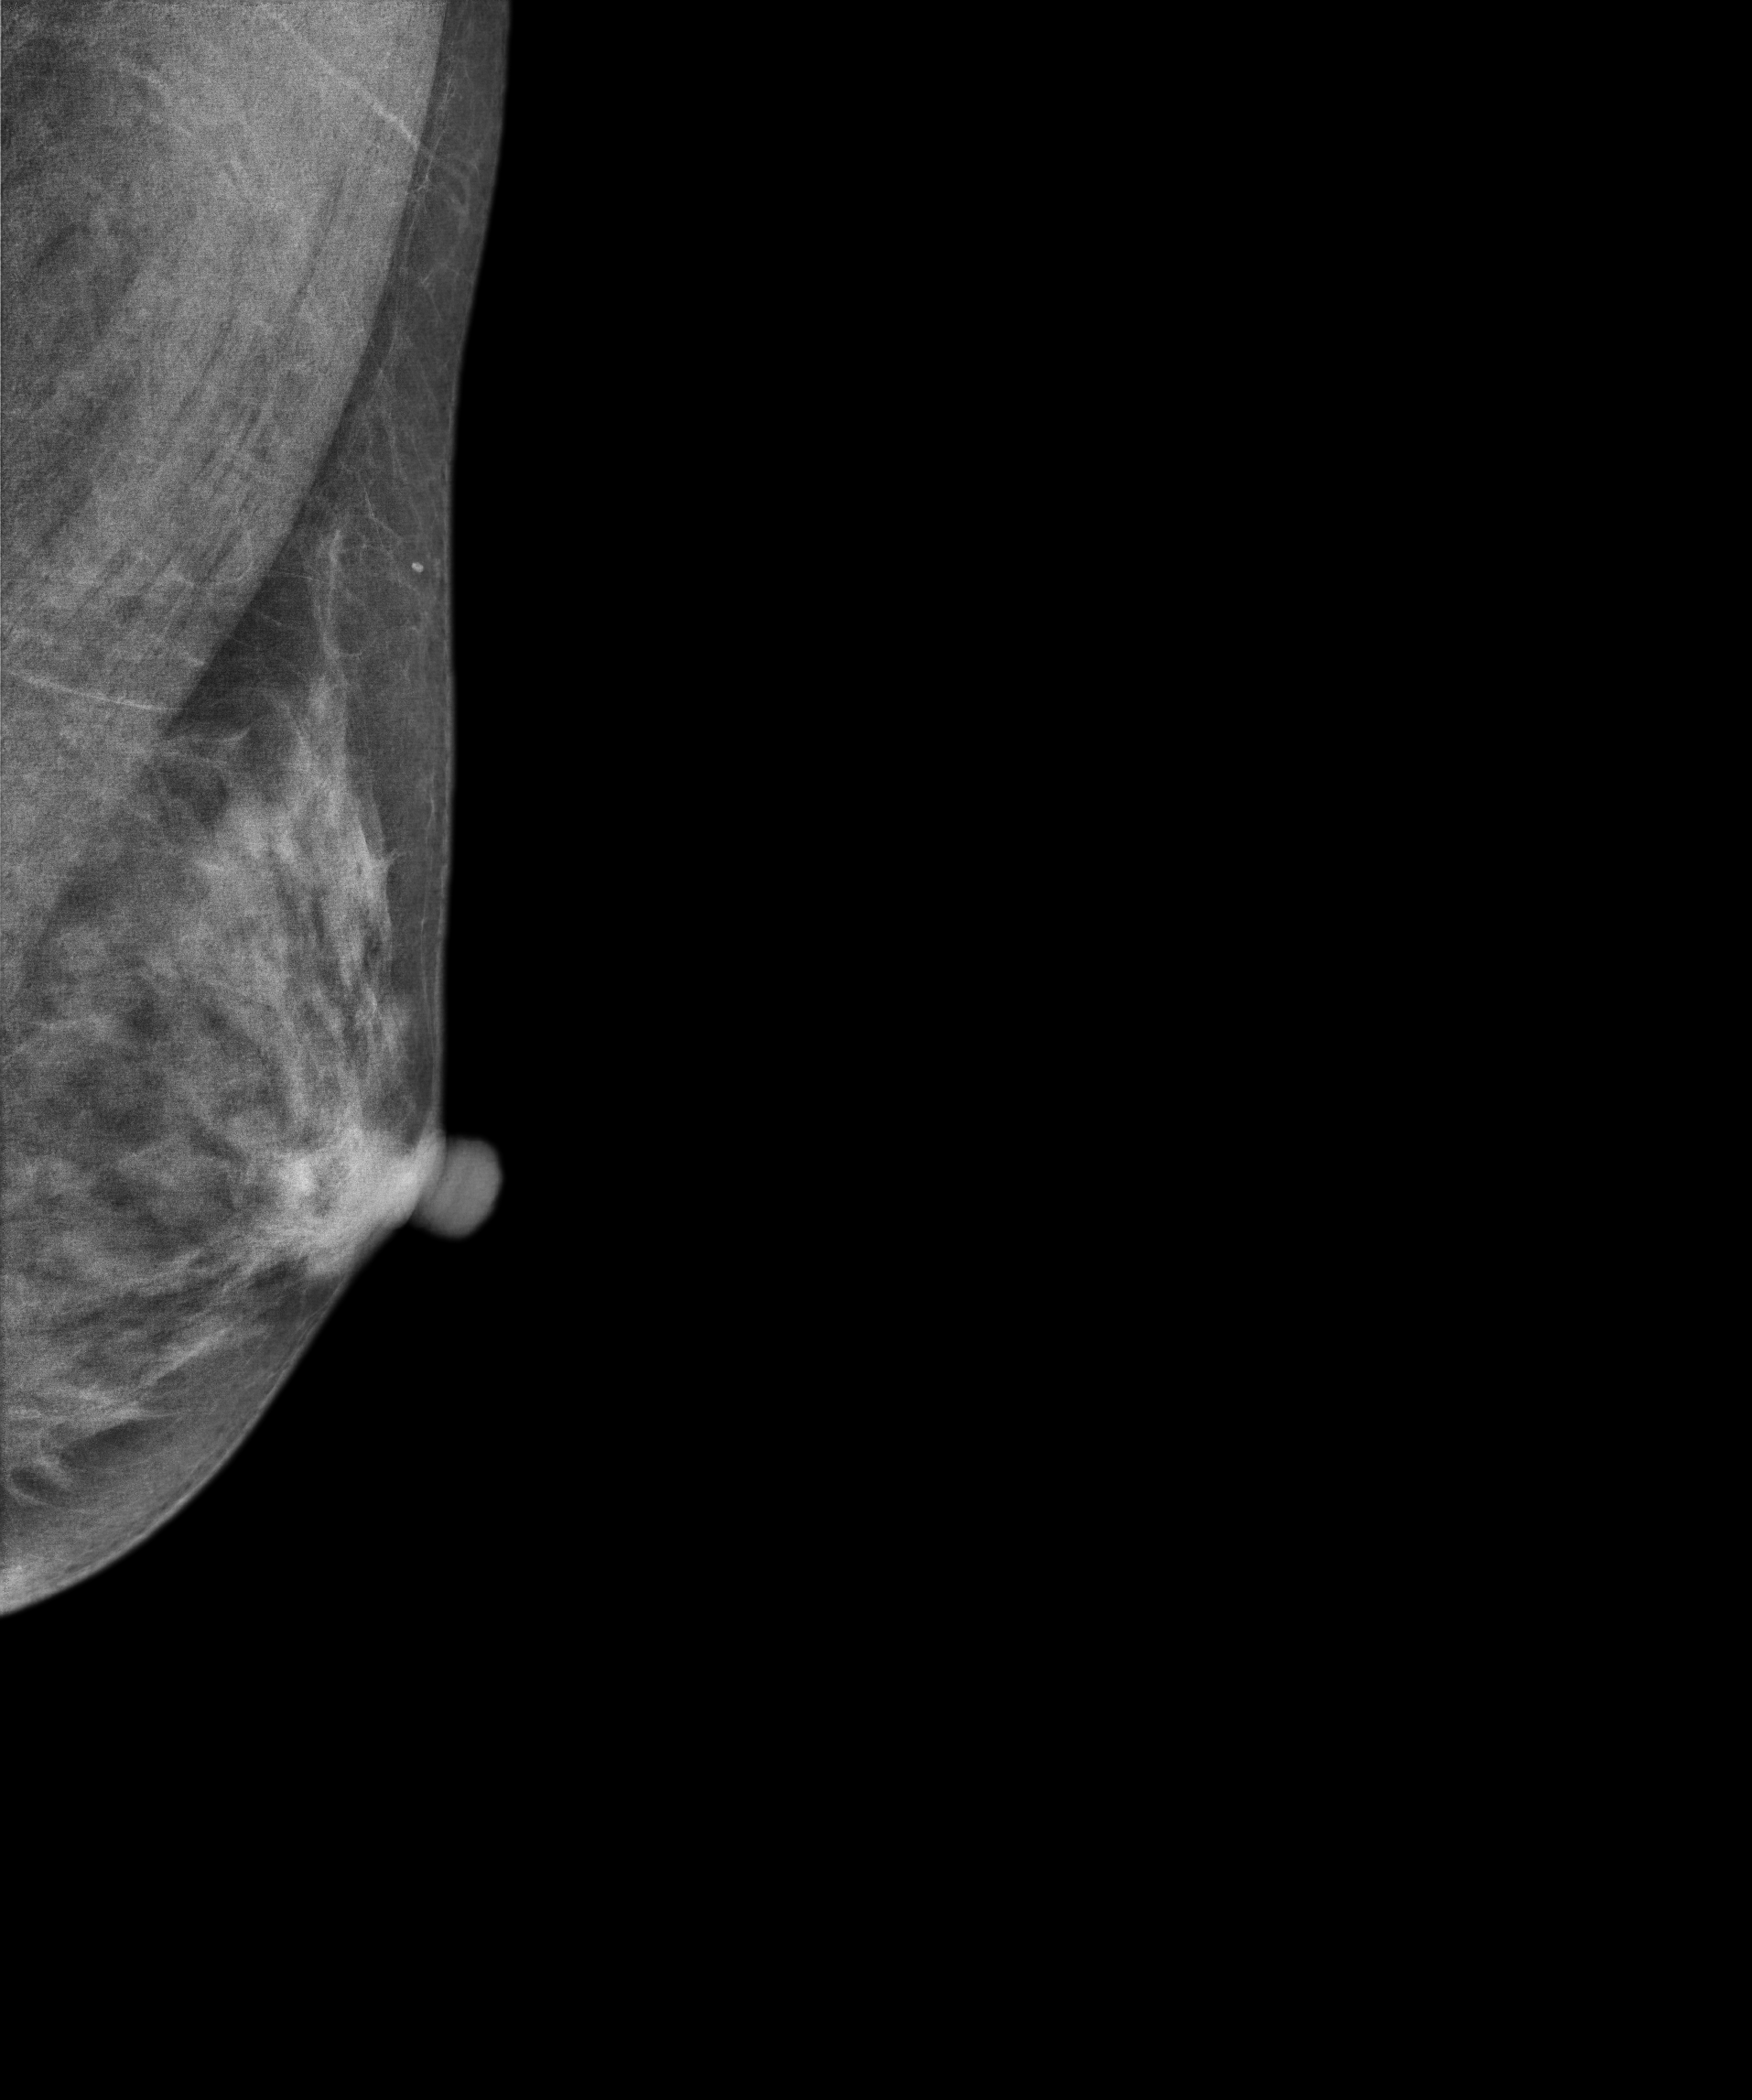
MLO mammogram of the left breast. 48 y/o patient.
Contralateral breast — no documented abnormality on this side.